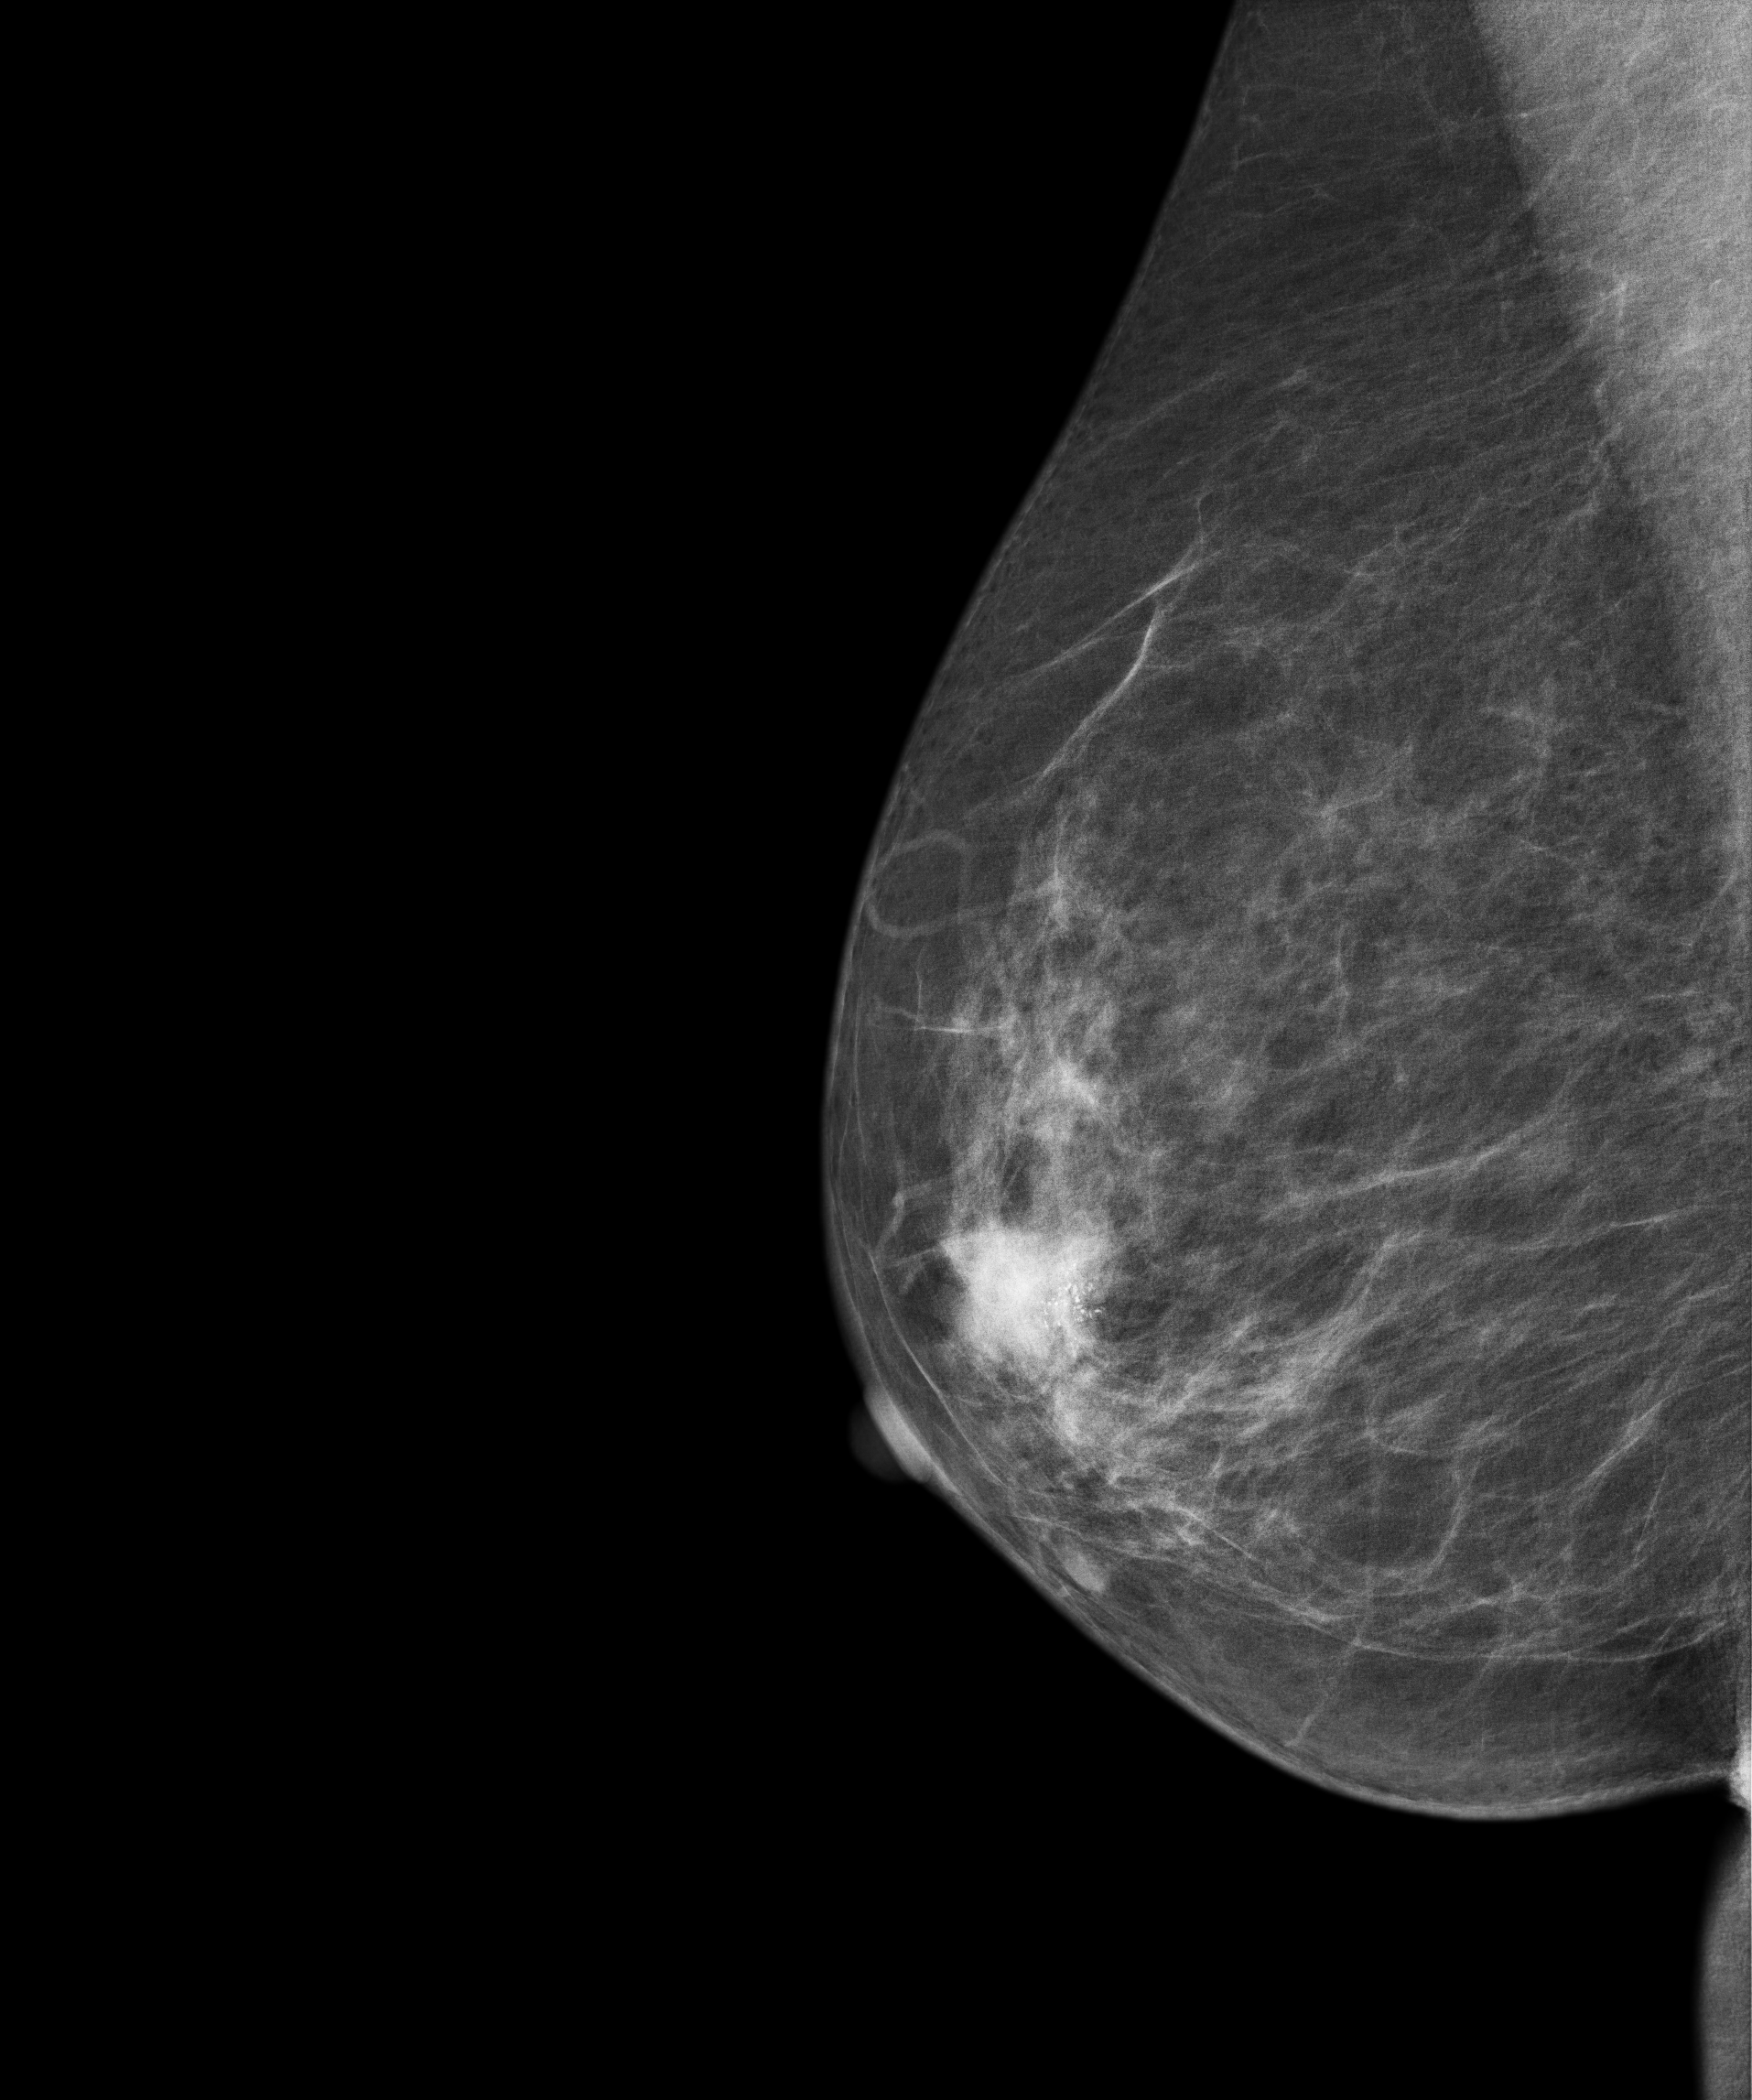
Digital mammography. Right breast, MLO projection. 66-year-old patient.
This breast has a mass and calcifications, biopsy-confirmed malignant.